Mammogram, right breast, medio-lateral oblique view. Patient age 49.
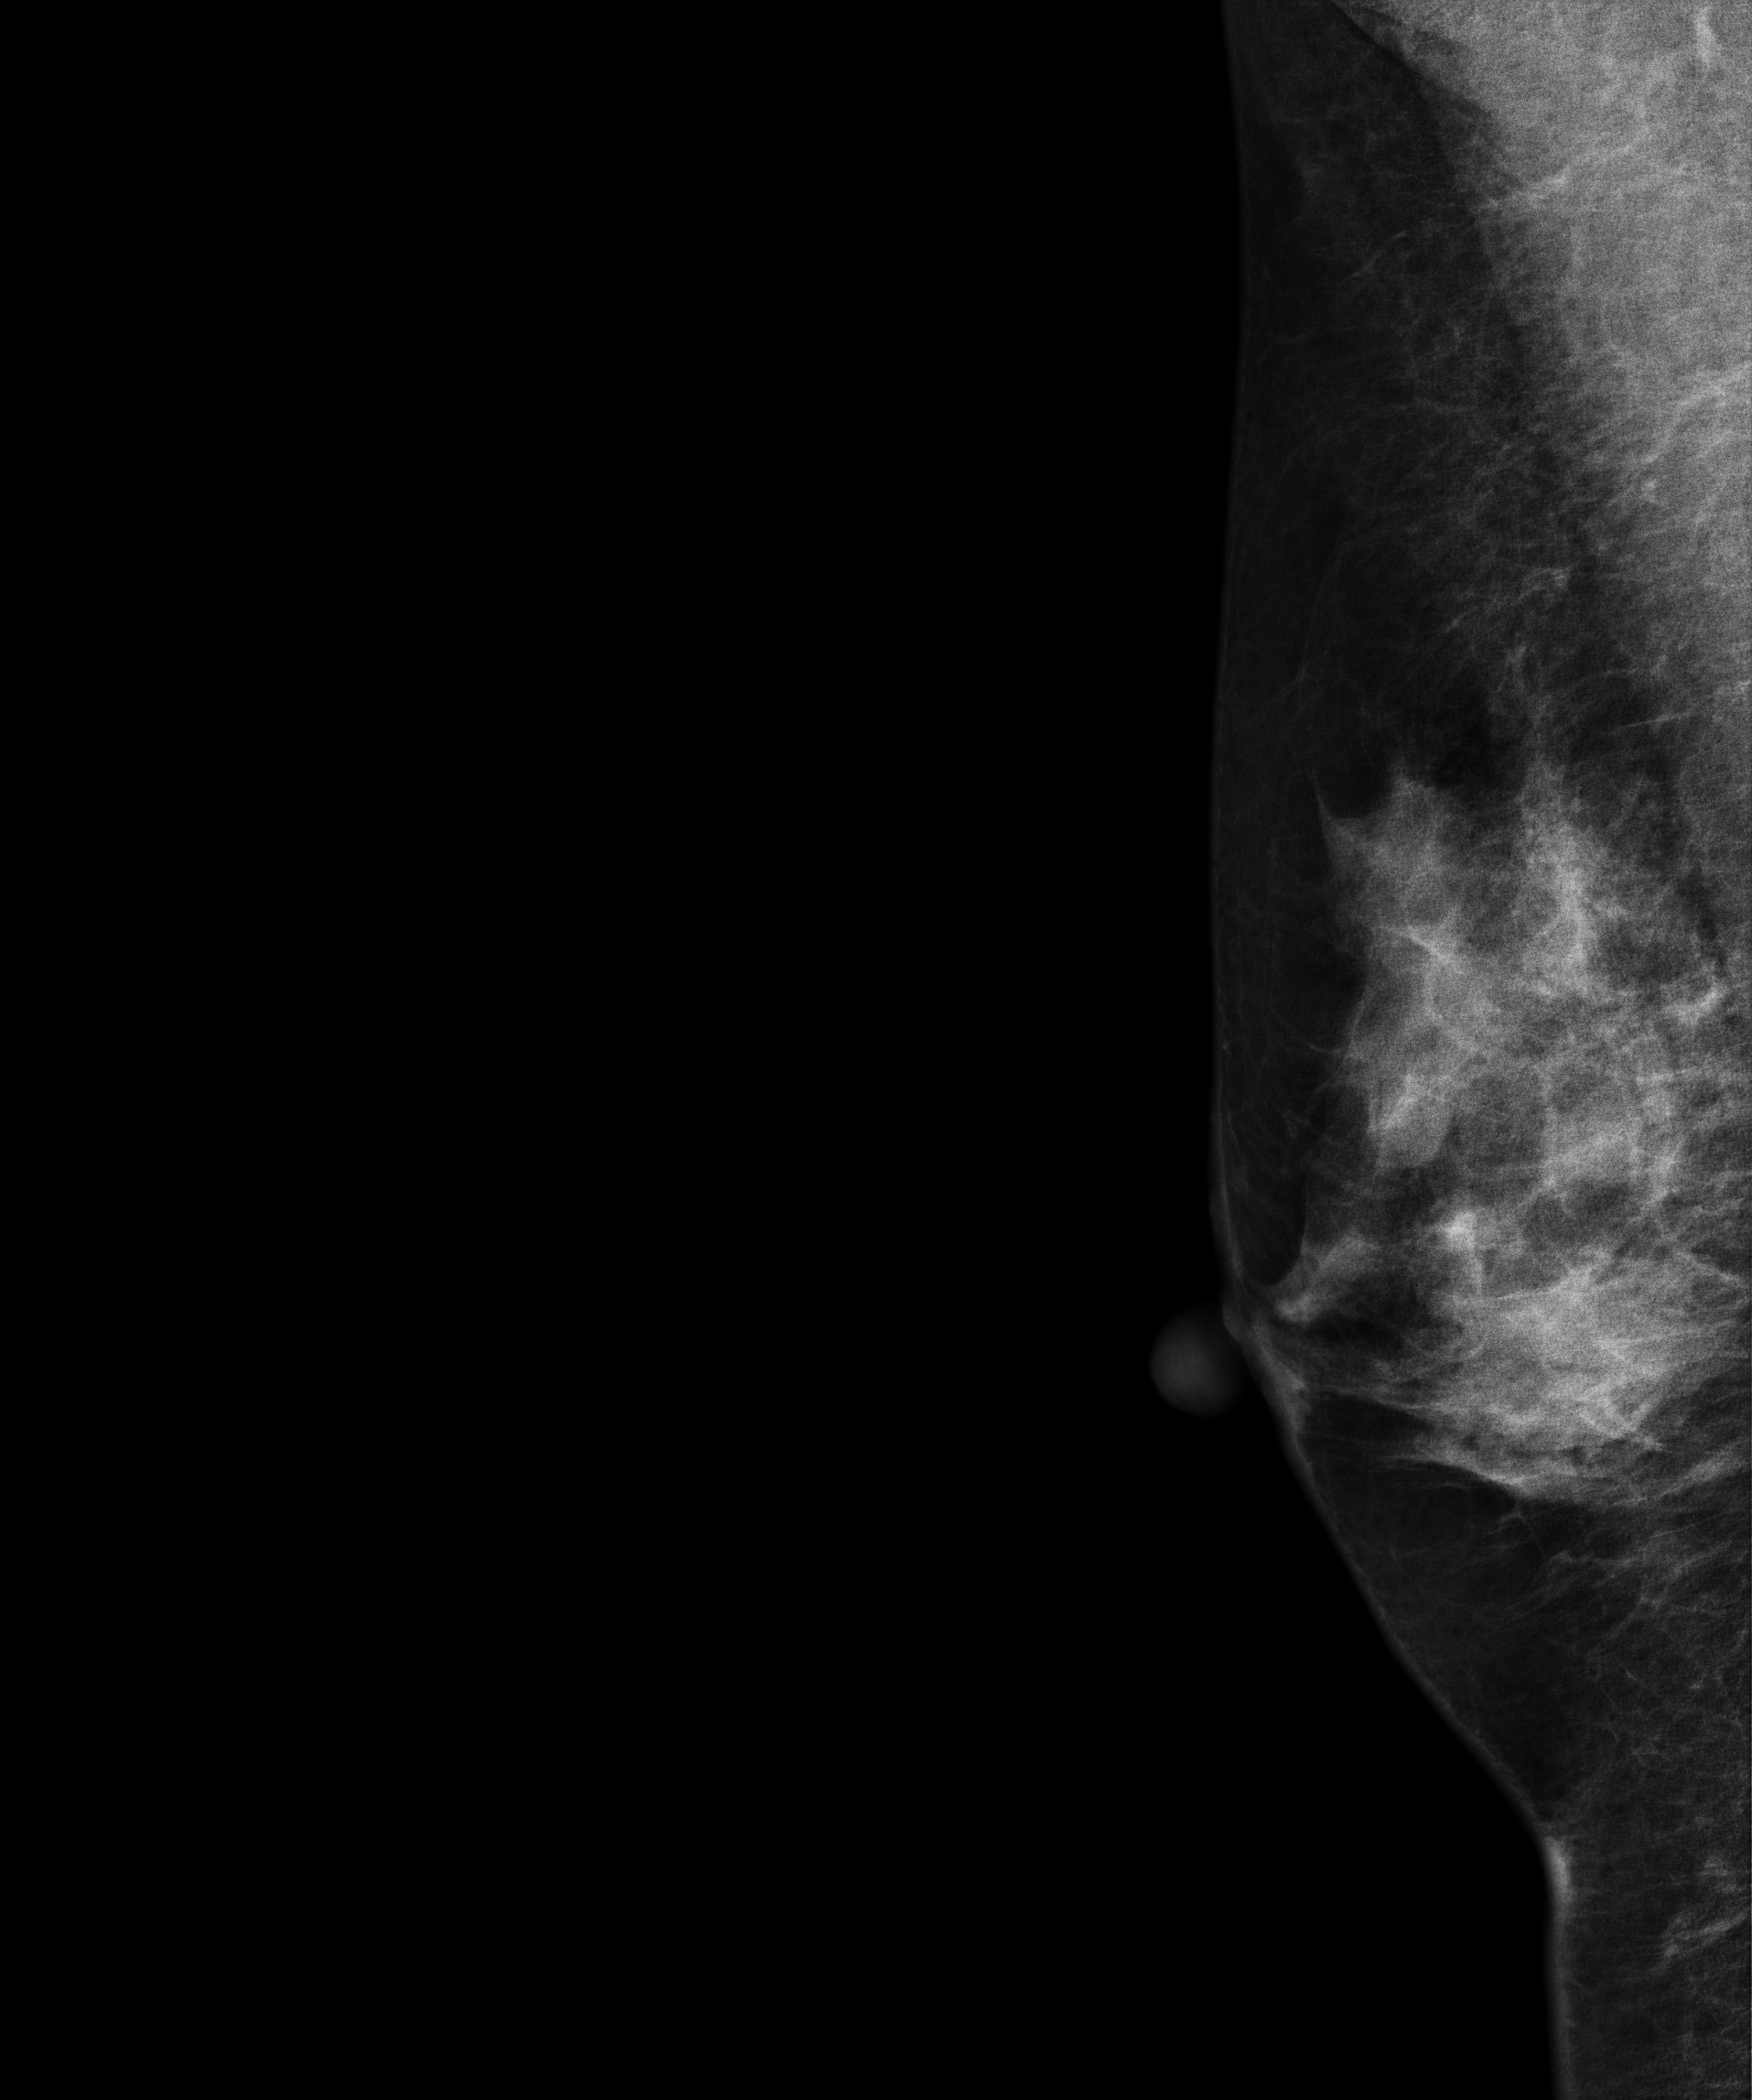
Contralateral breast — no documented abnormality on this side.